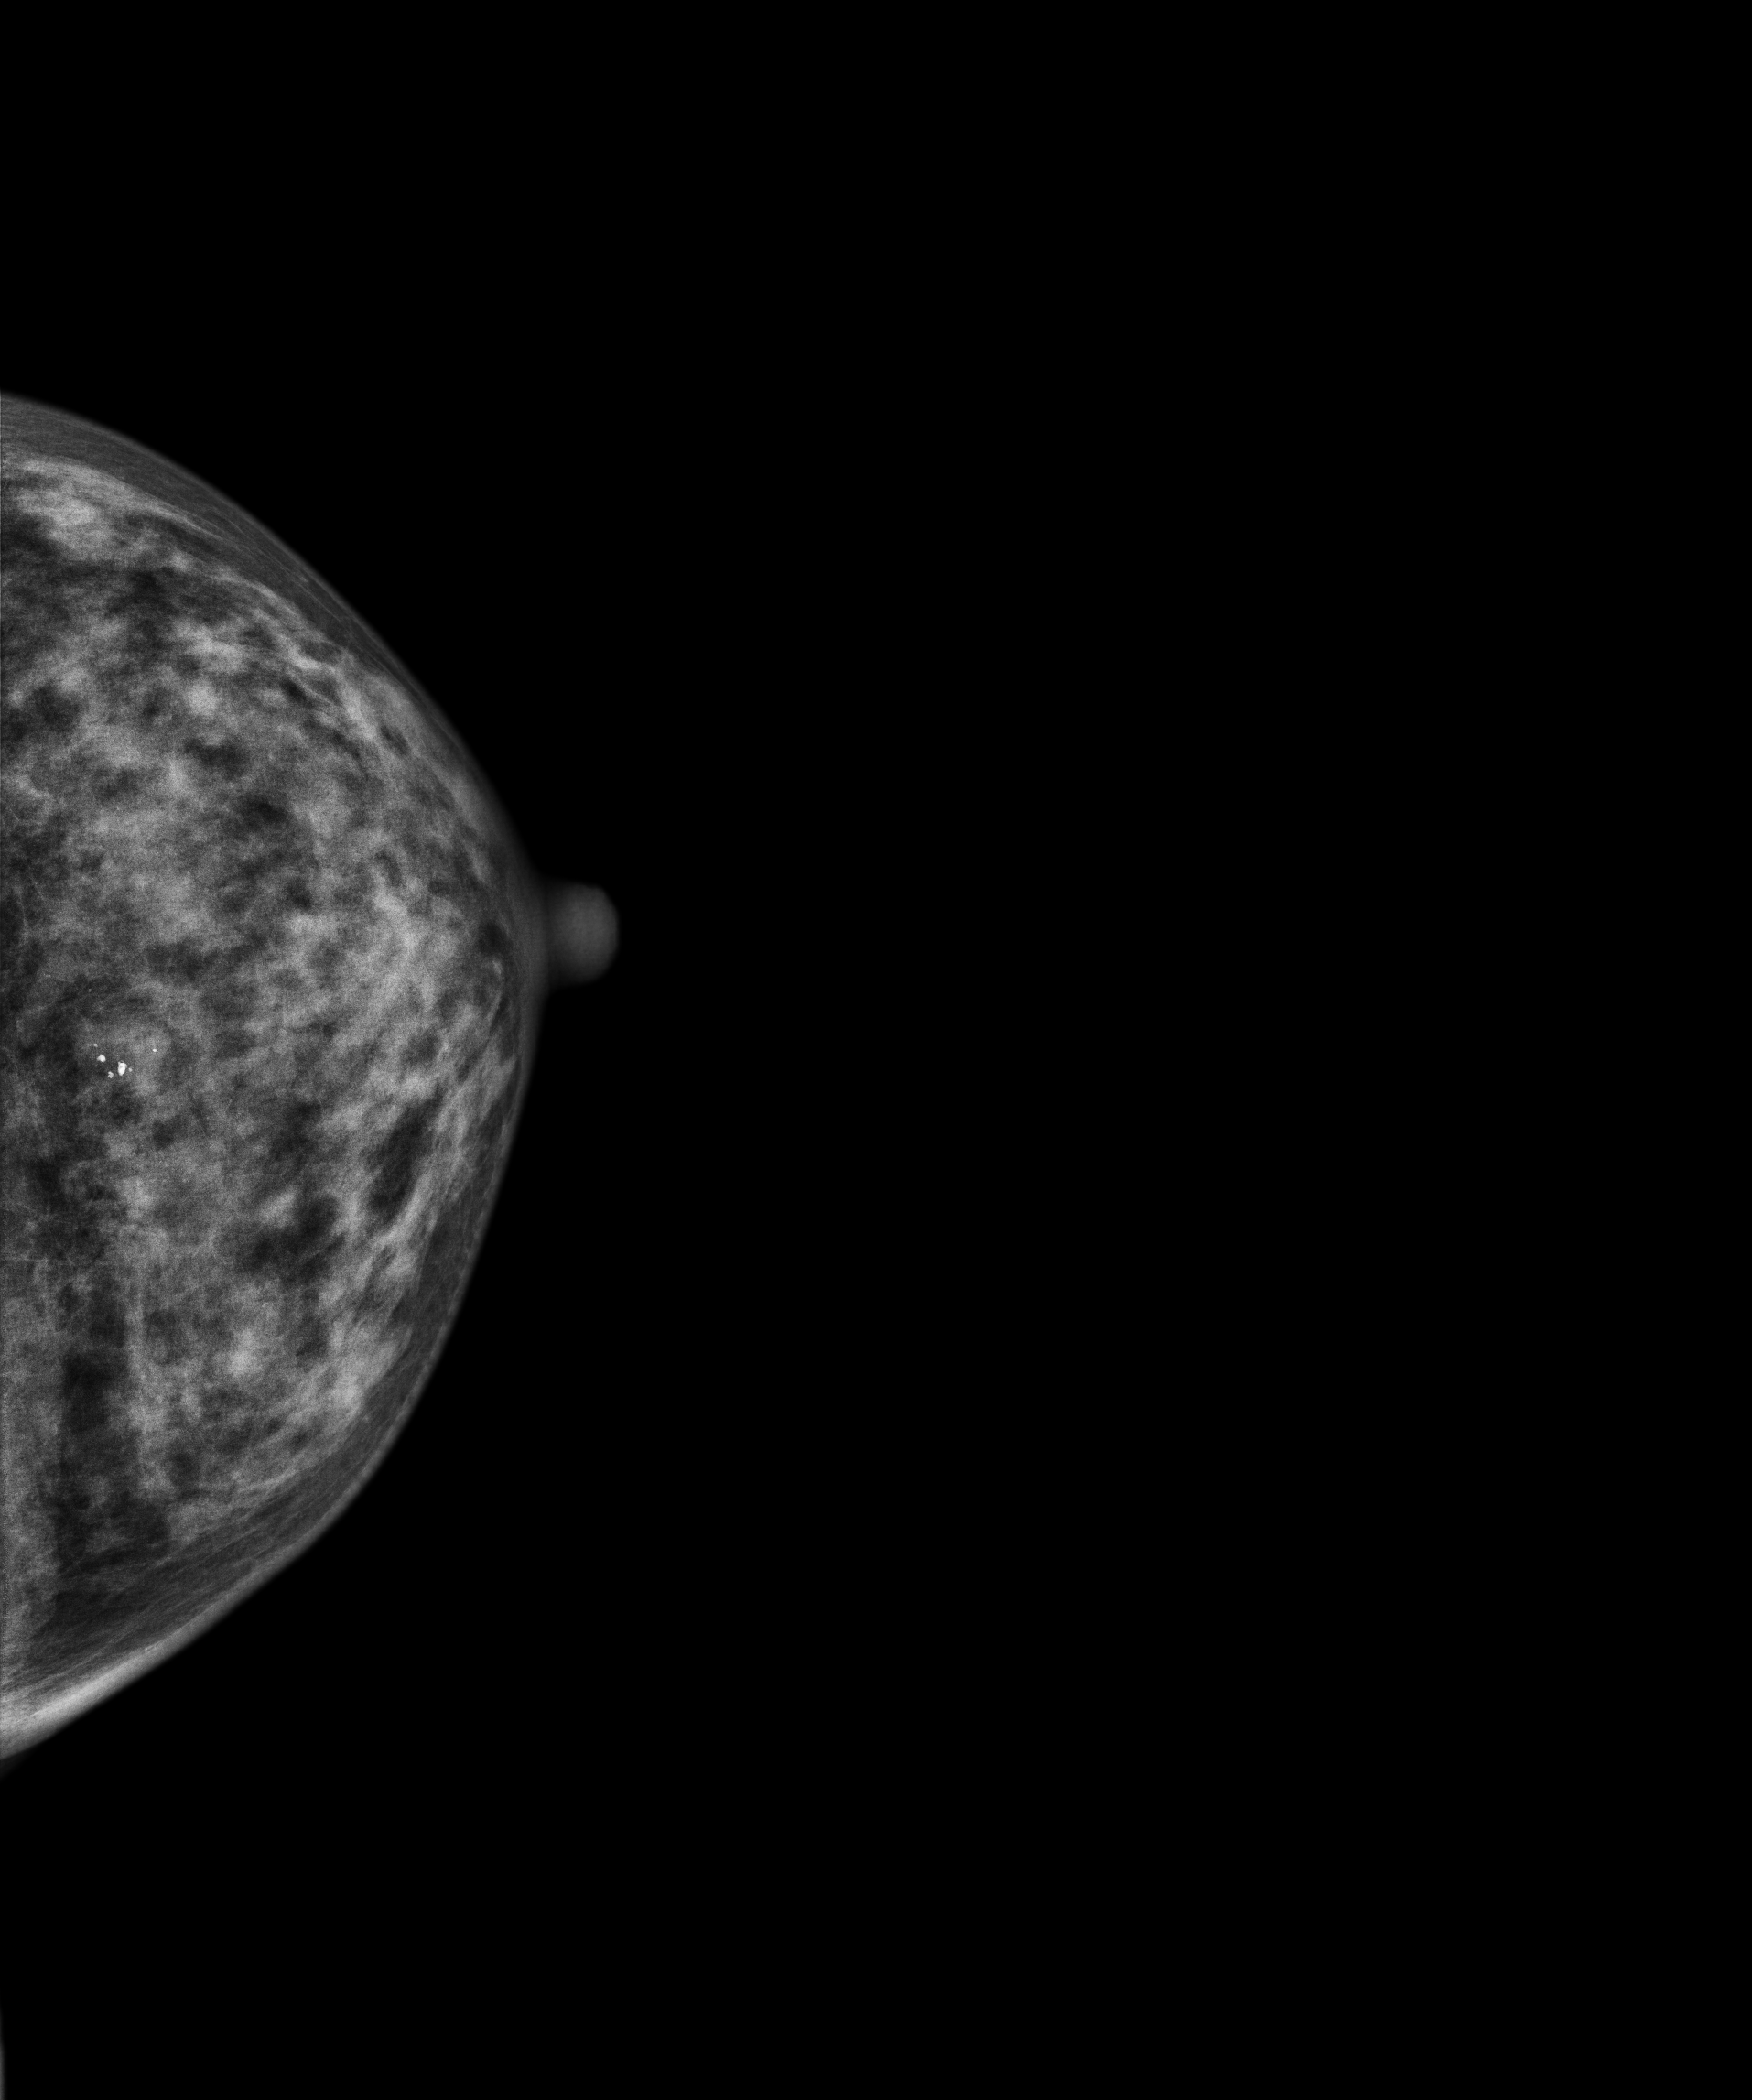
Left-breast mammogram, CC. 52-year-old patient.
This breast has calcifications, biopsy-proven benign.